Mammogram, right breast, CC view. 59 y/o patient.
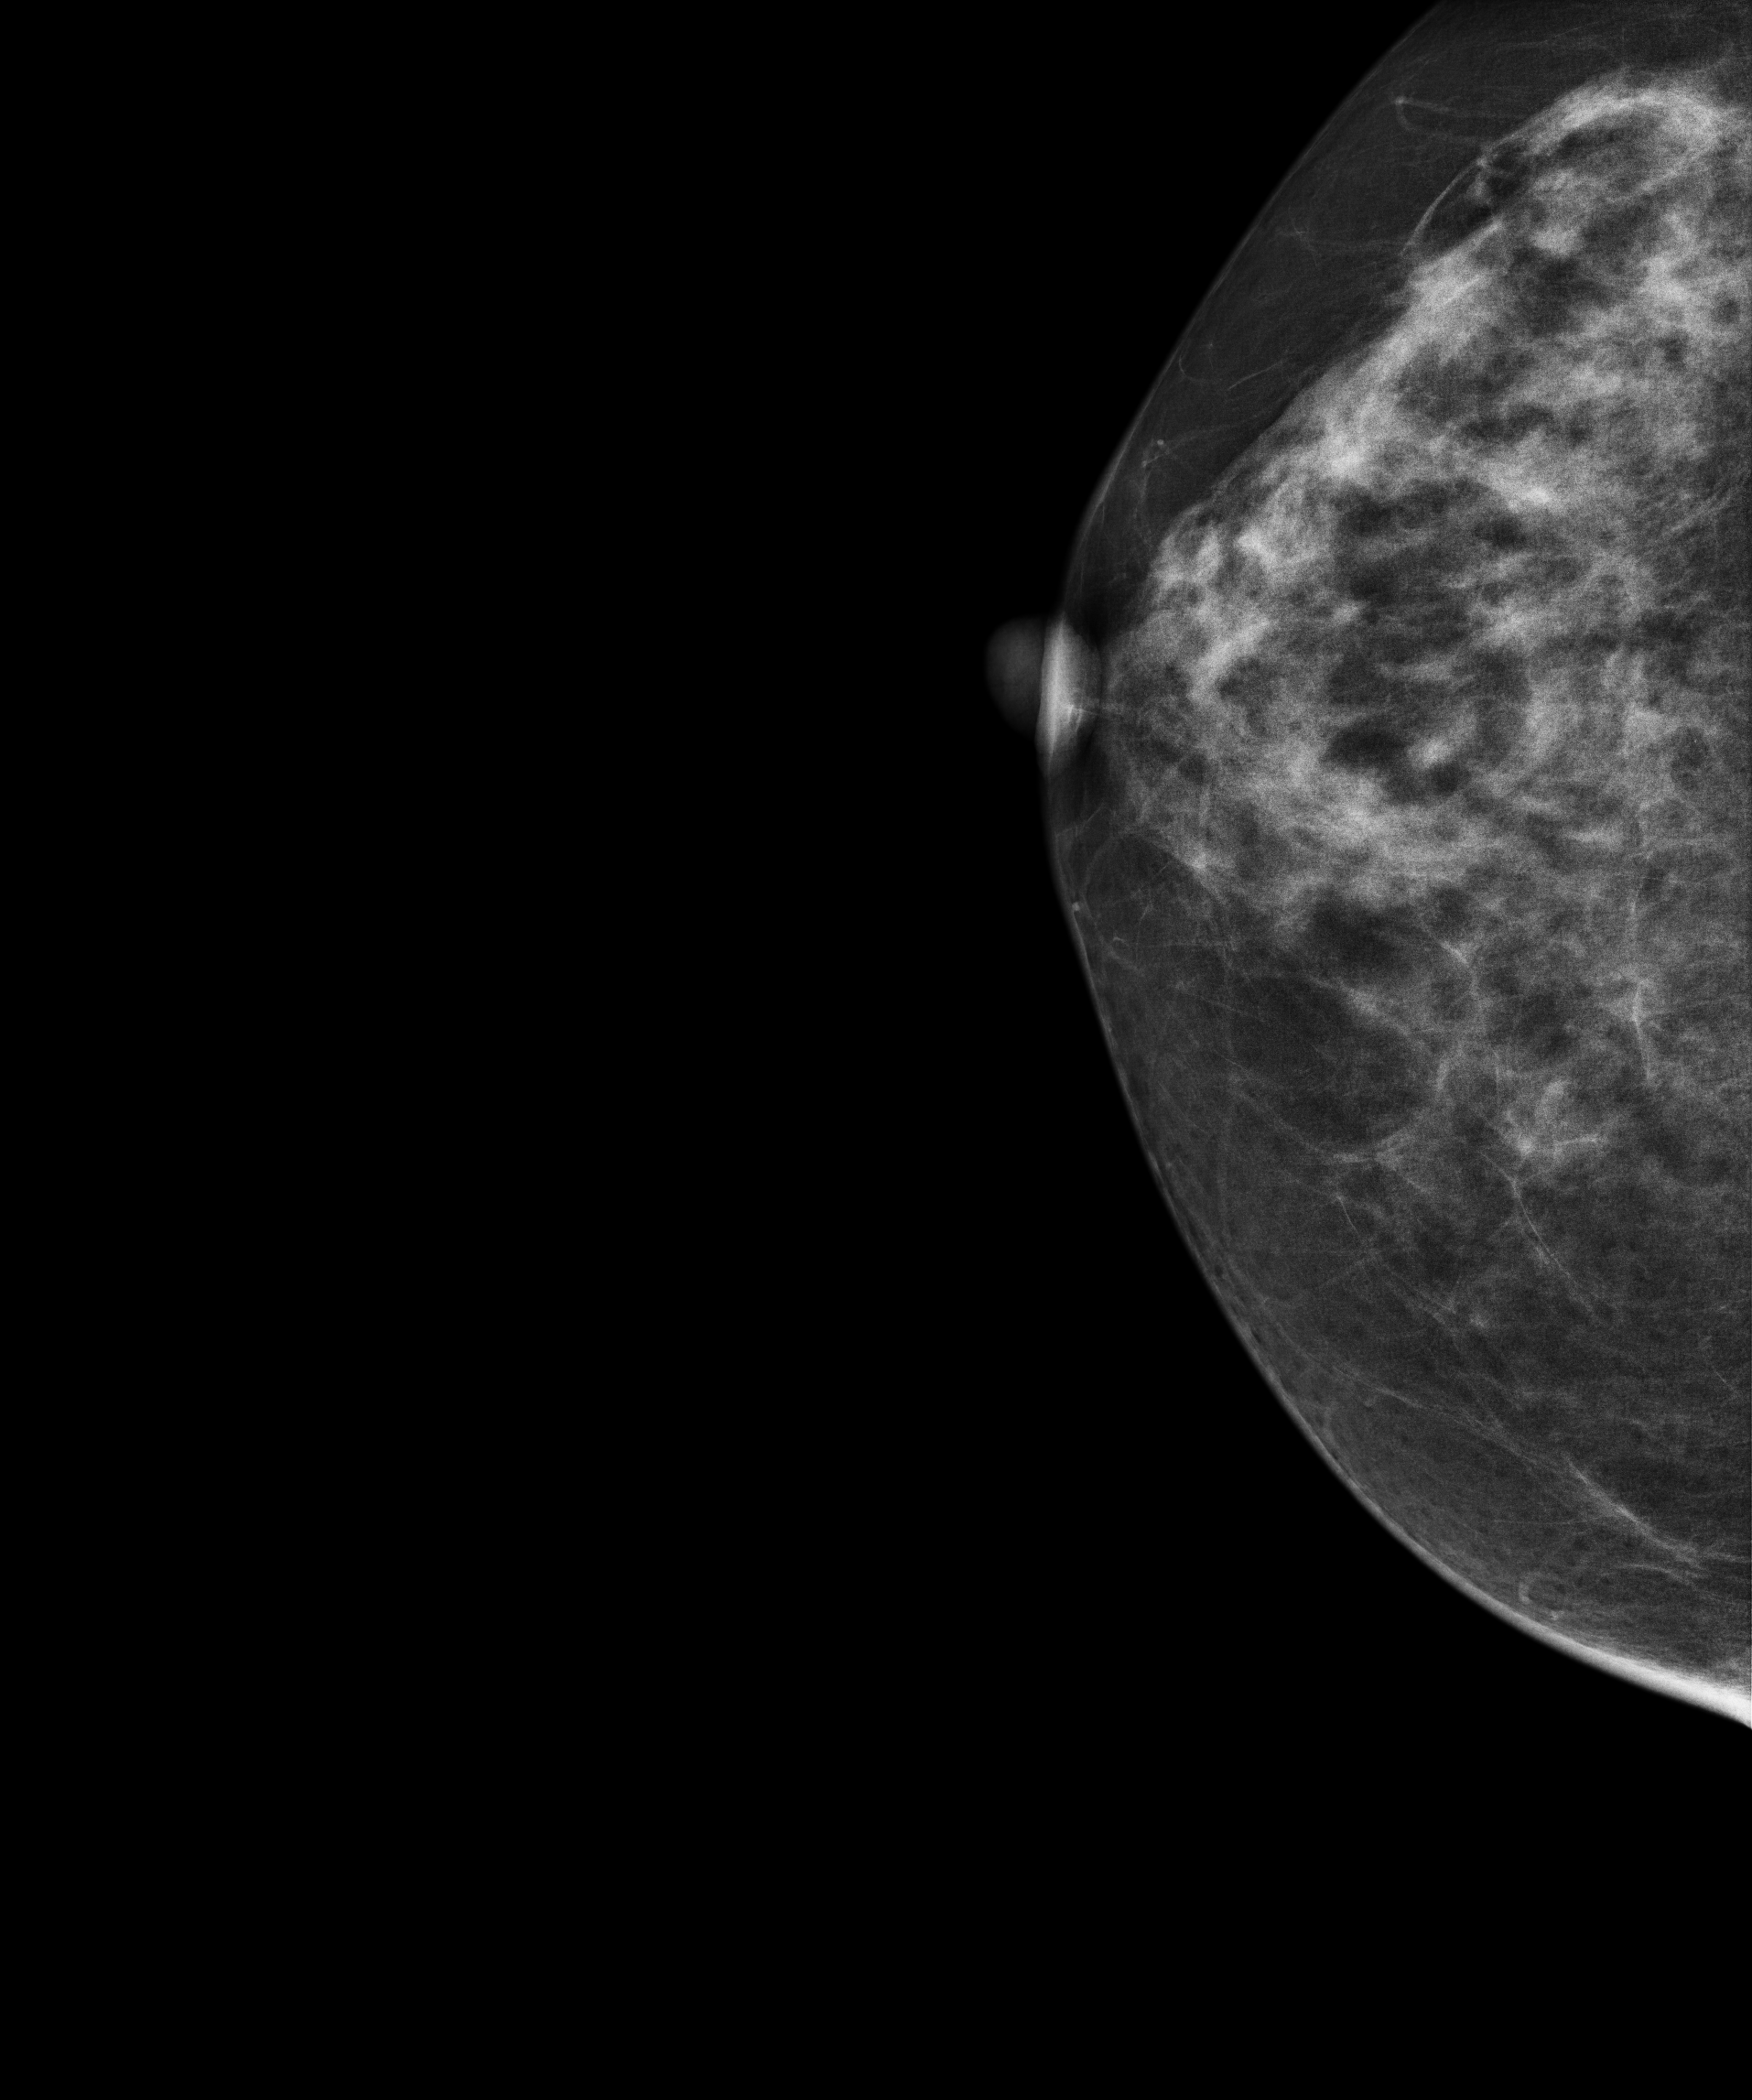
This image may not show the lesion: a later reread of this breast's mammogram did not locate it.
This breast has a mass, histologically confirmed malignant. Molecular subtype: luminal B.